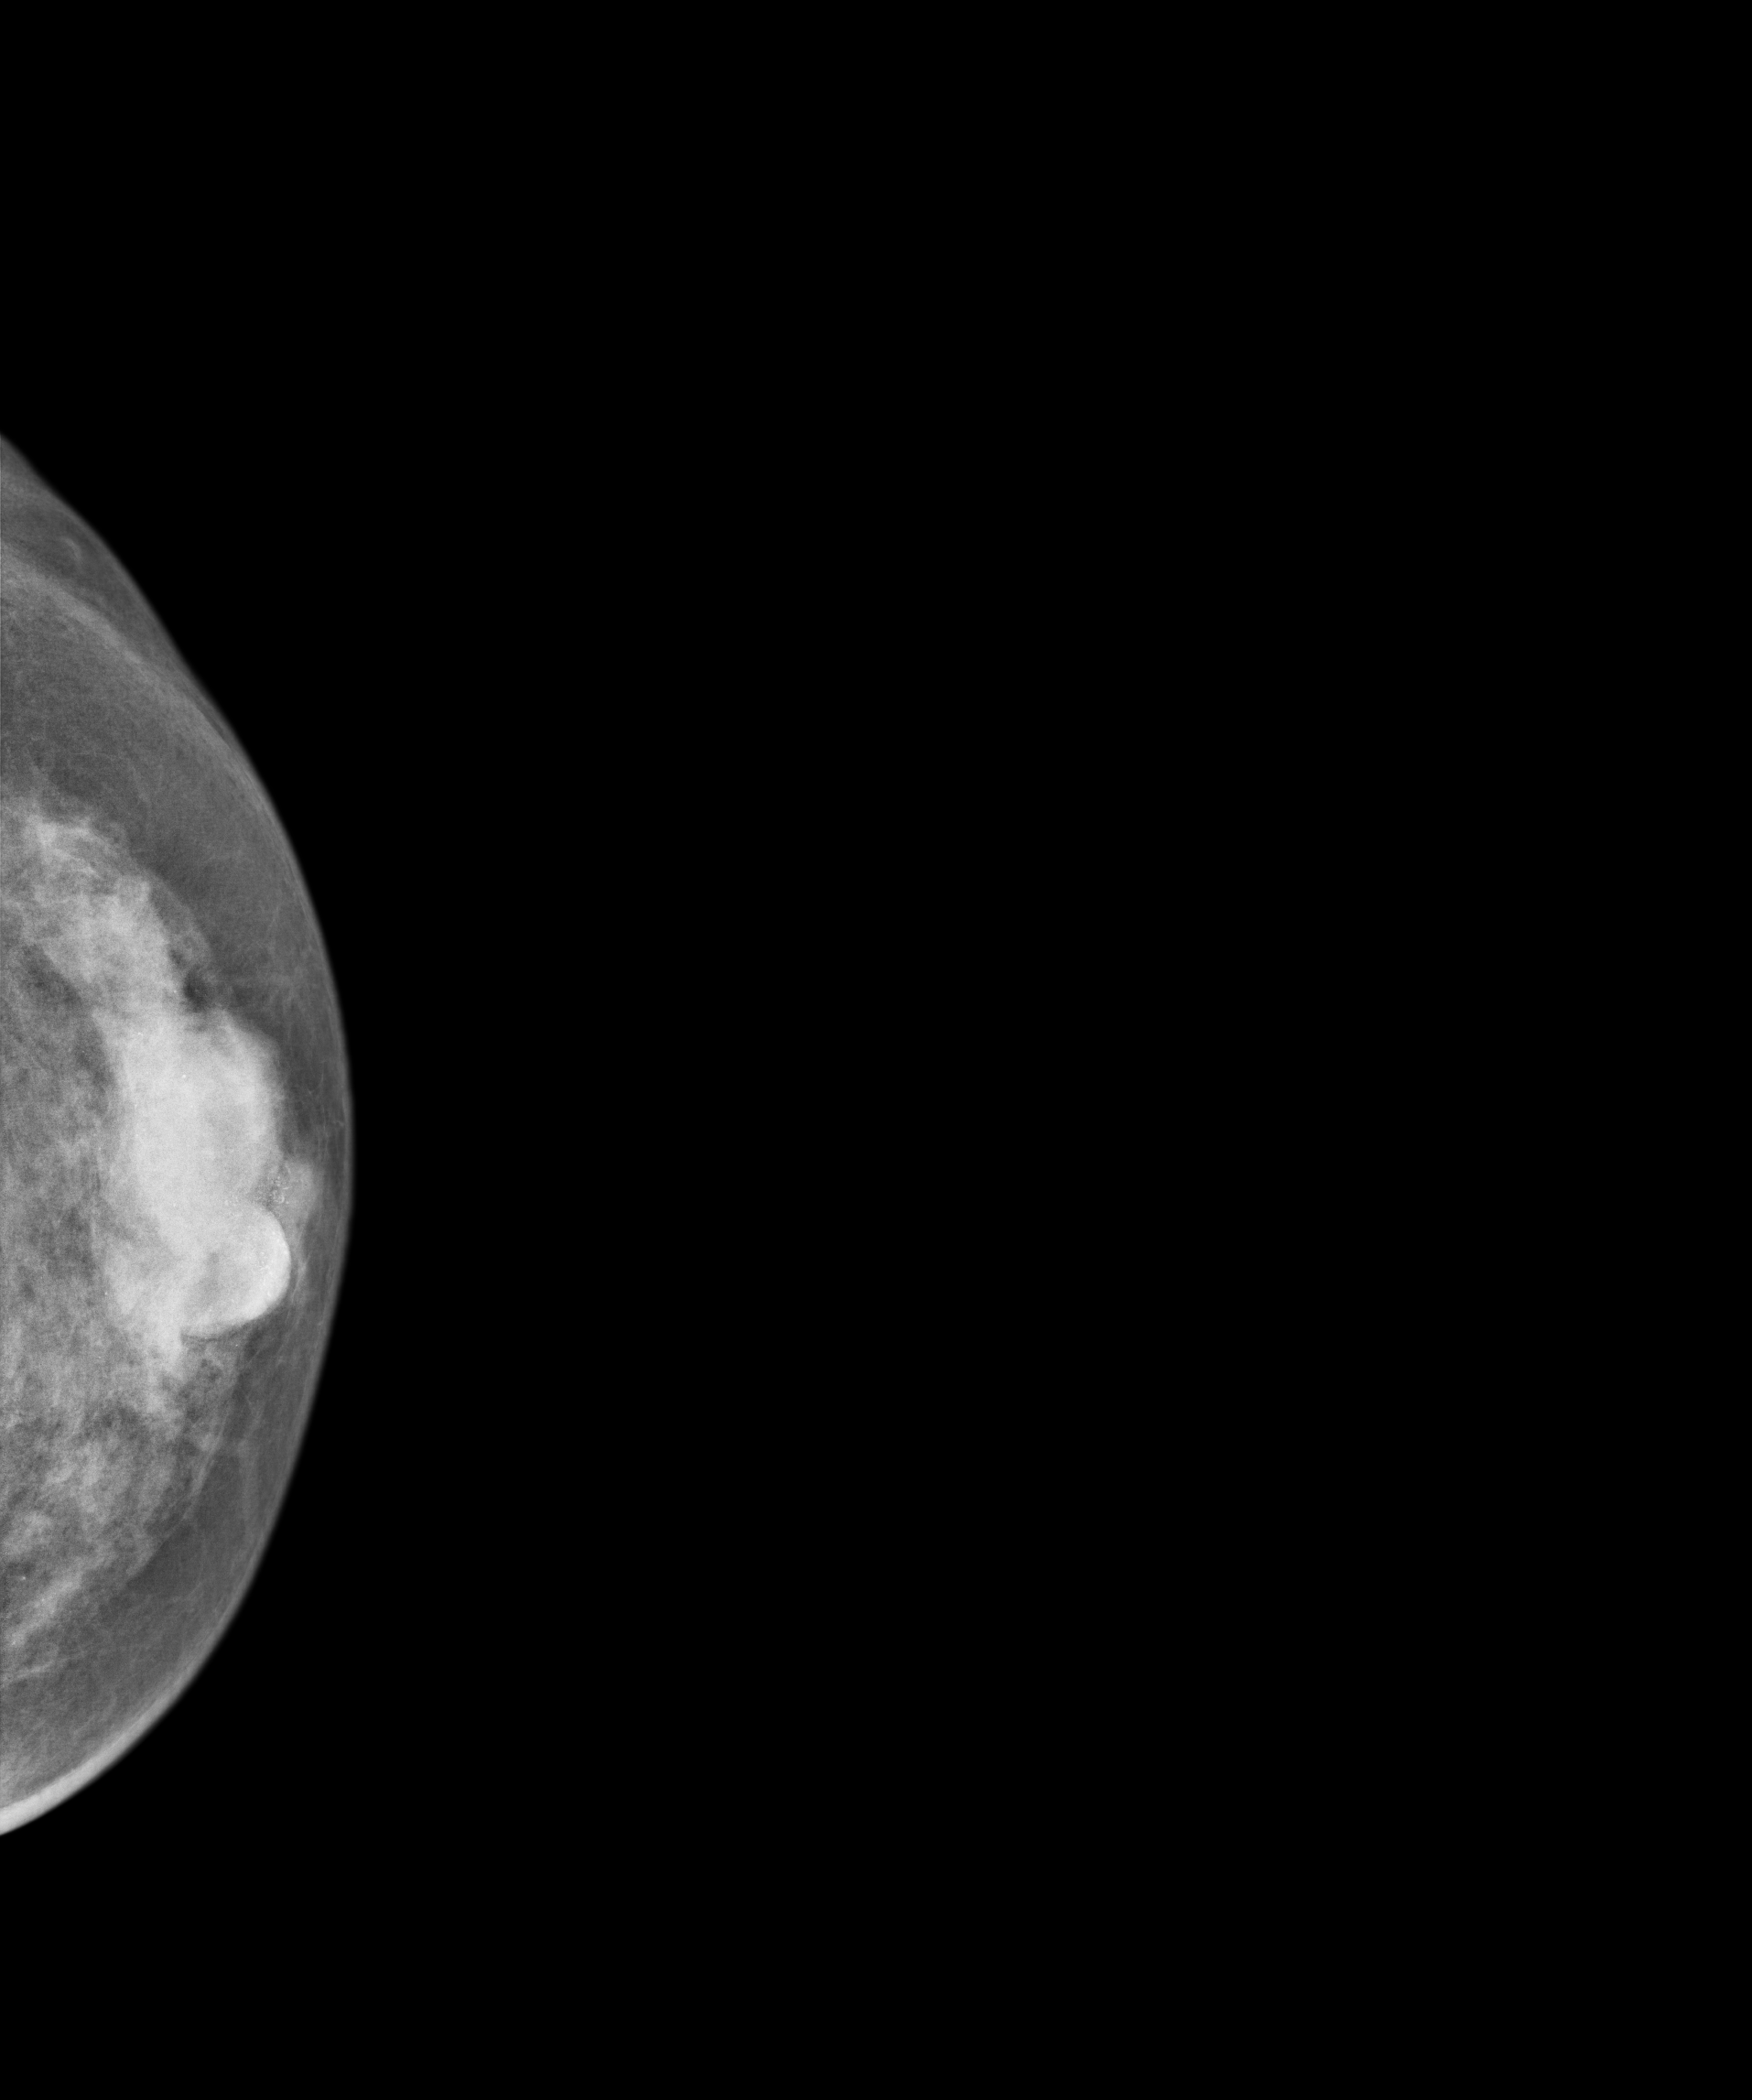
Digital mammography. Left breast, cranio-caudal projection. Patient age 36.
This breast has a mass and calcifications, biopsy-confirmed malignant.